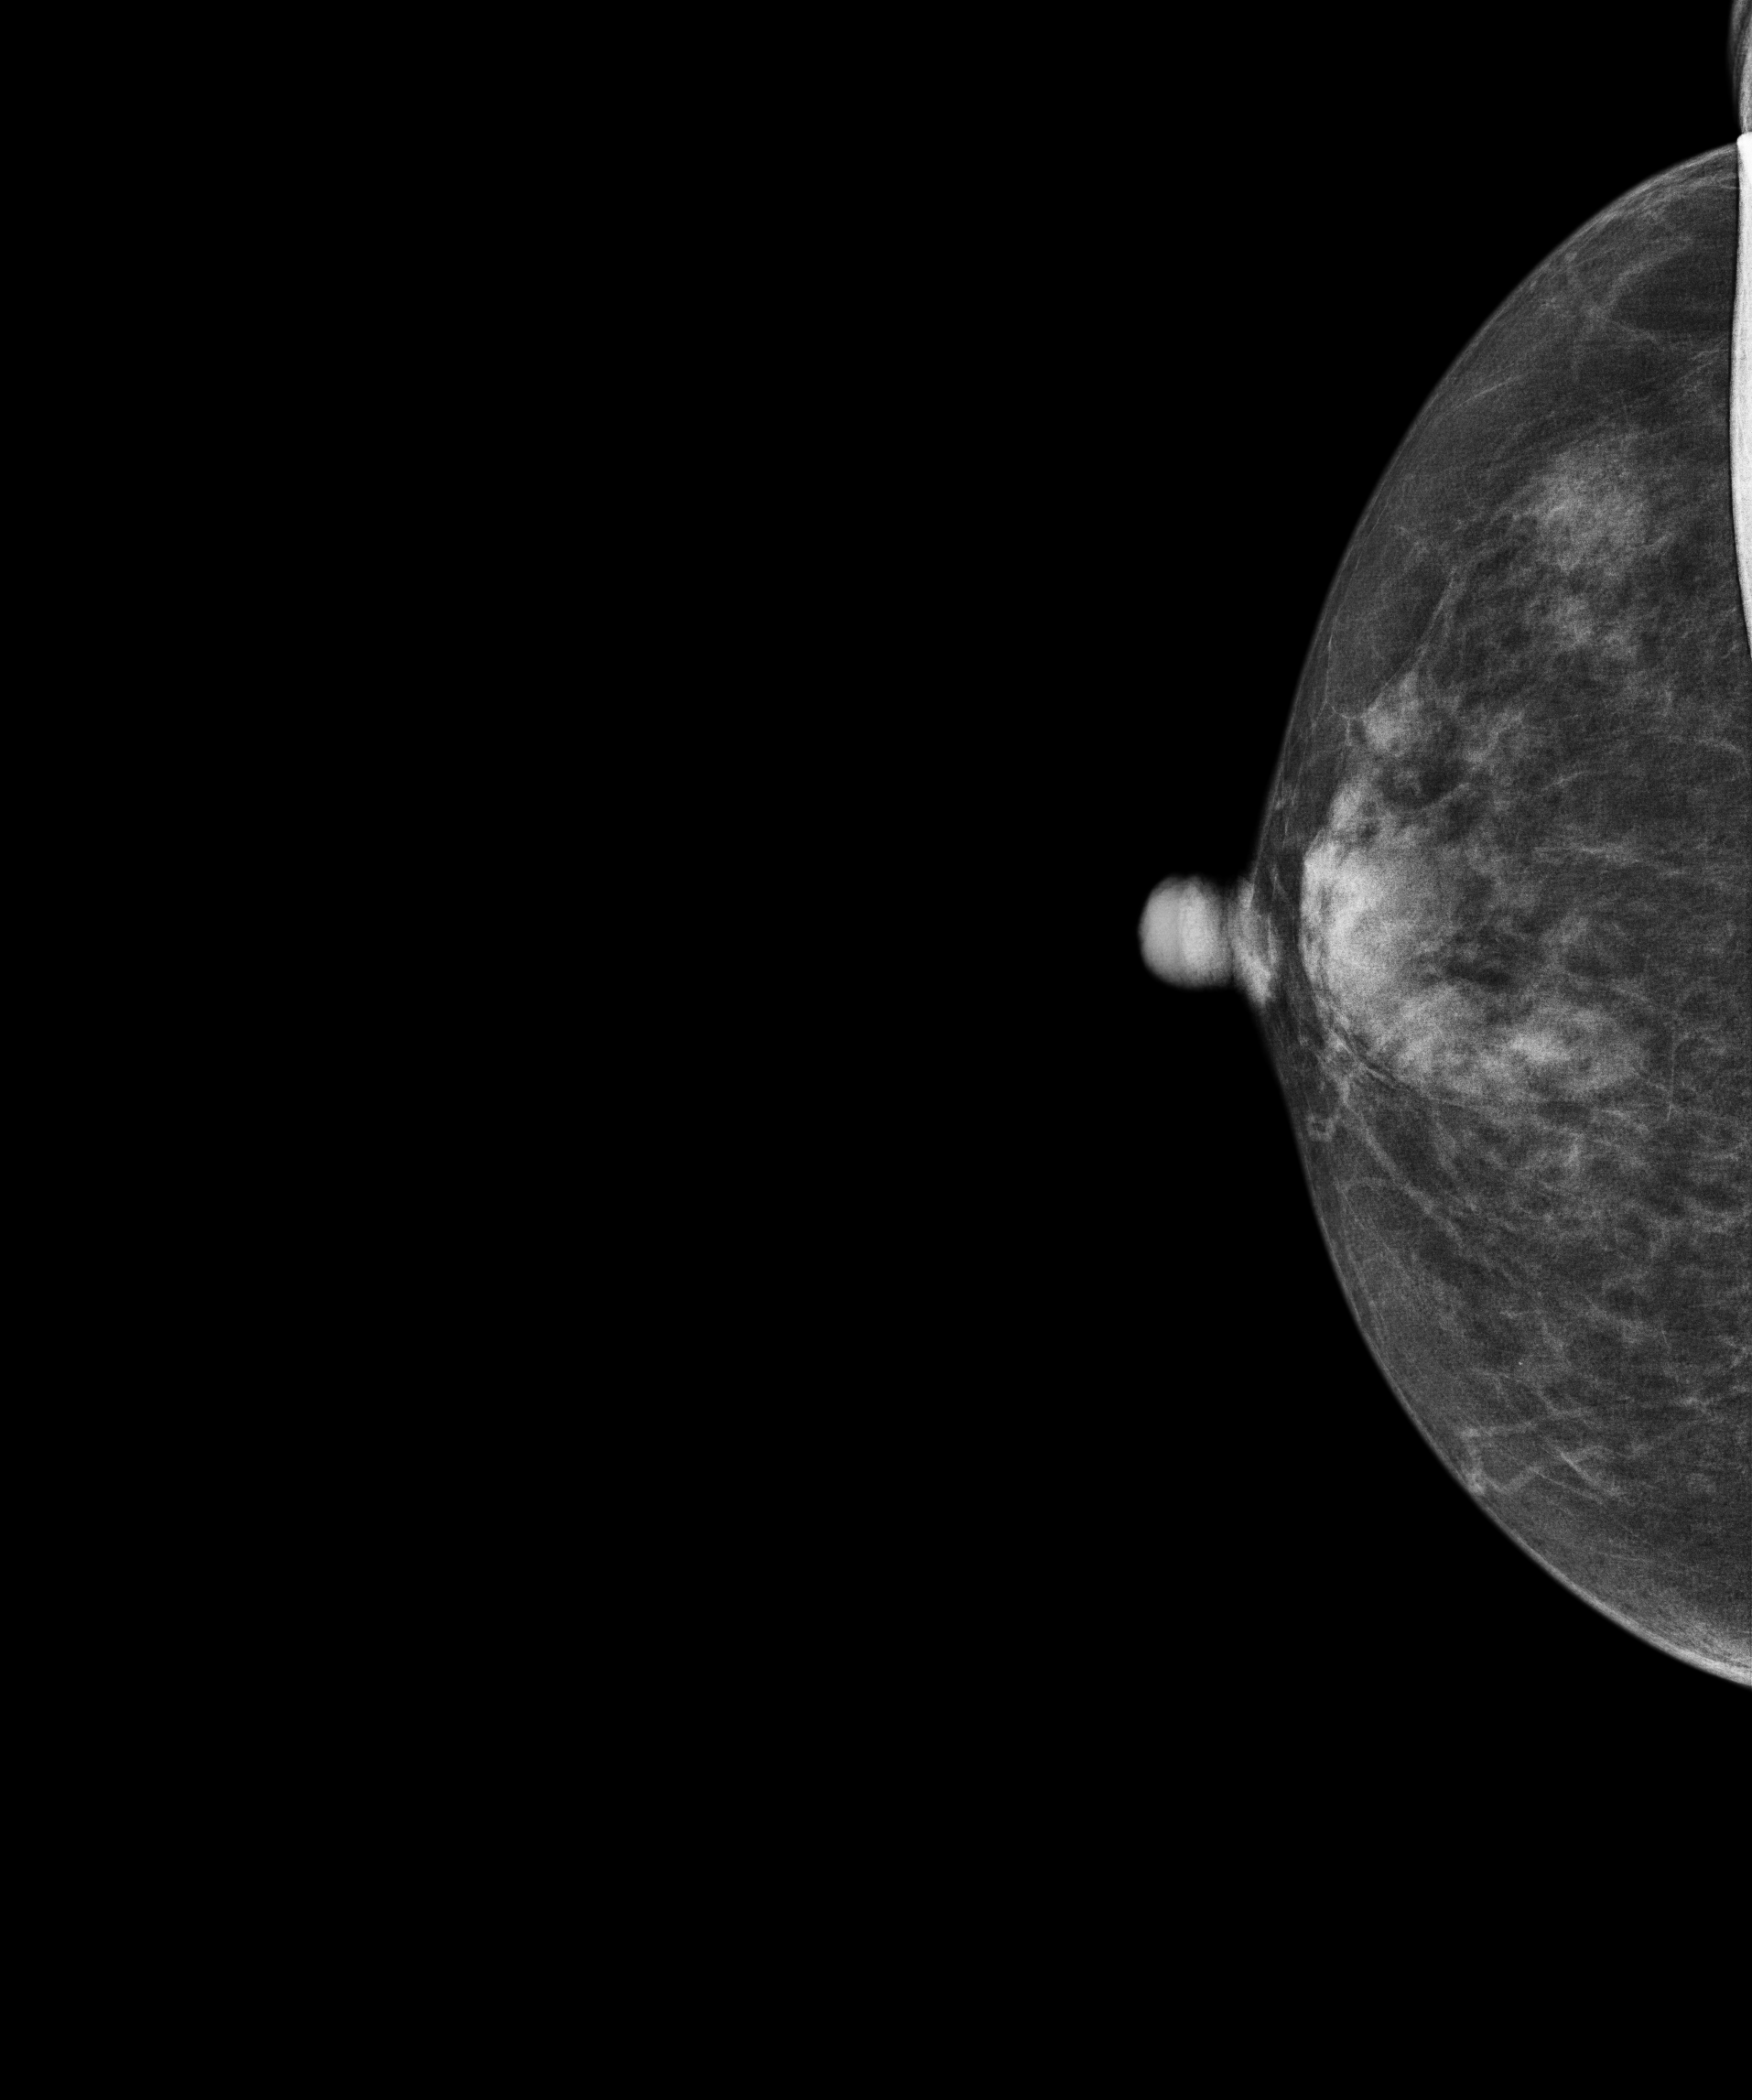
Digital mammography. Right breast, cranio-caudal projection. 83 y/o patient.
Contralateral breast — no documented abnormality on this side.